Mammogram — right medio-lateral oblique. 25 y/o patient.
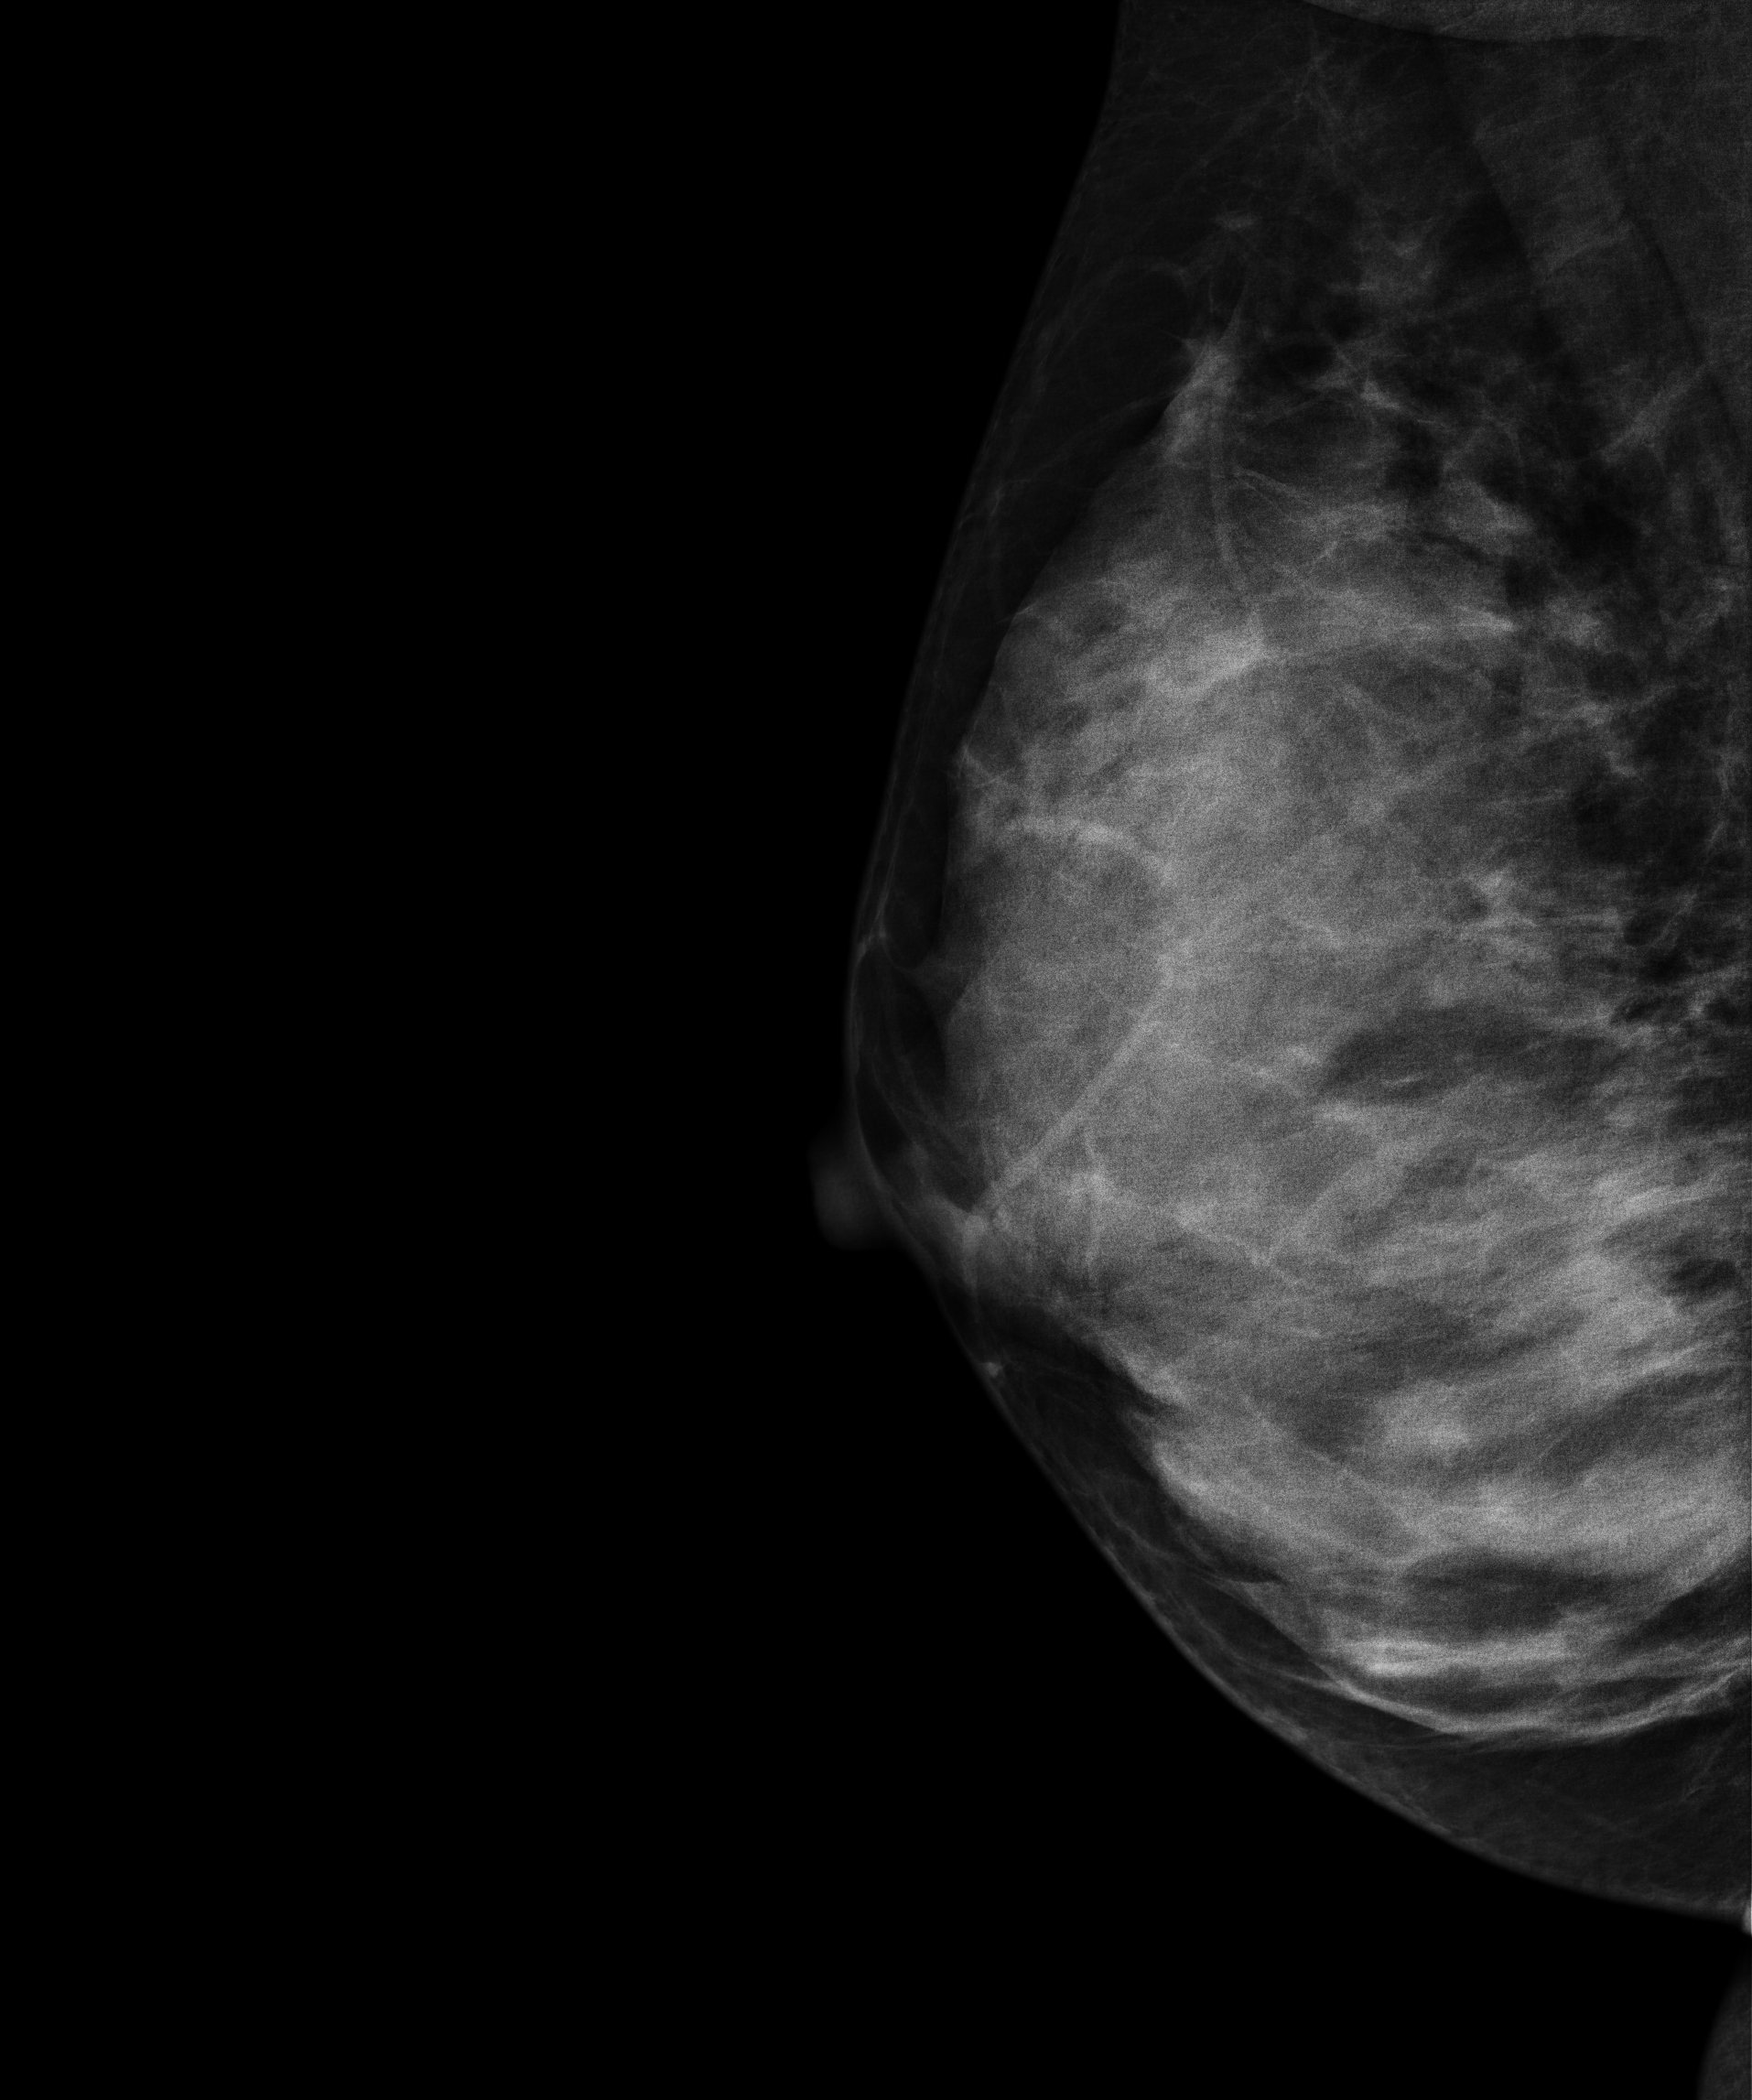
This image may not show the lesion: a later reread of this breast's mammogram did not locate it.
This breast has a mass, biopsy-proven benign.